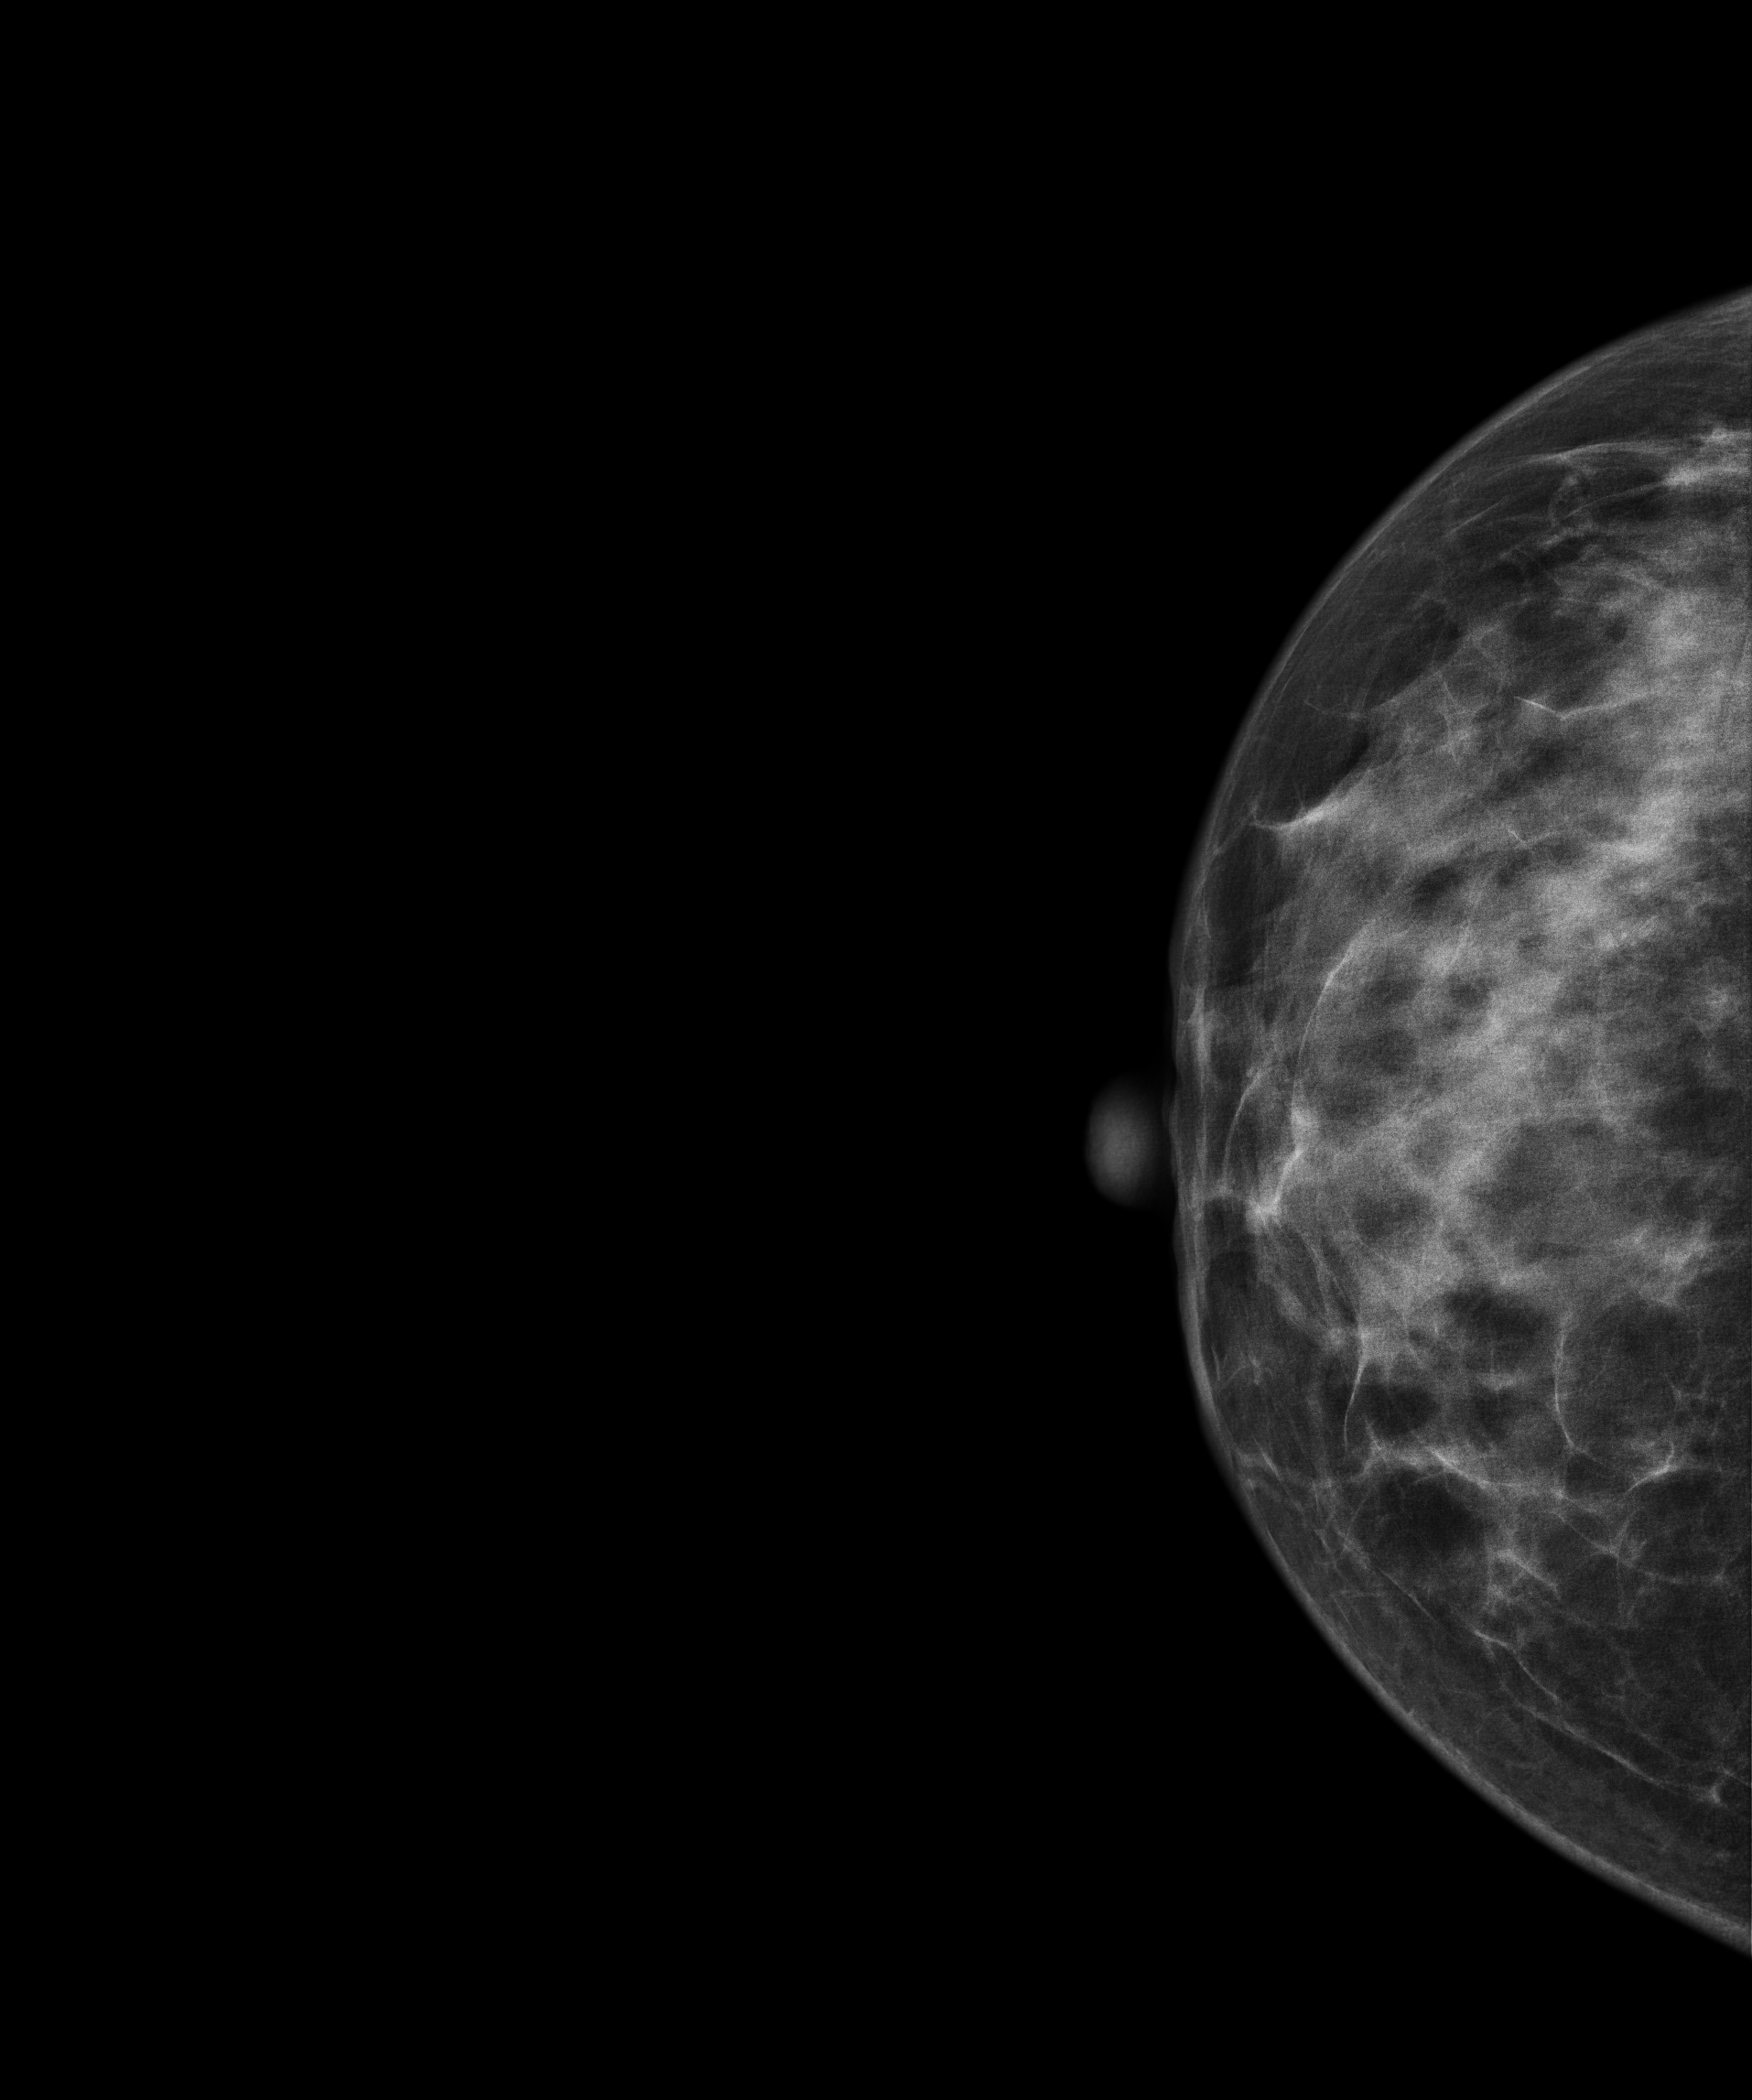
Mammogram, right breast, CC view. Patient age 42.
Contralateral breast — no documented abnormality on this side.